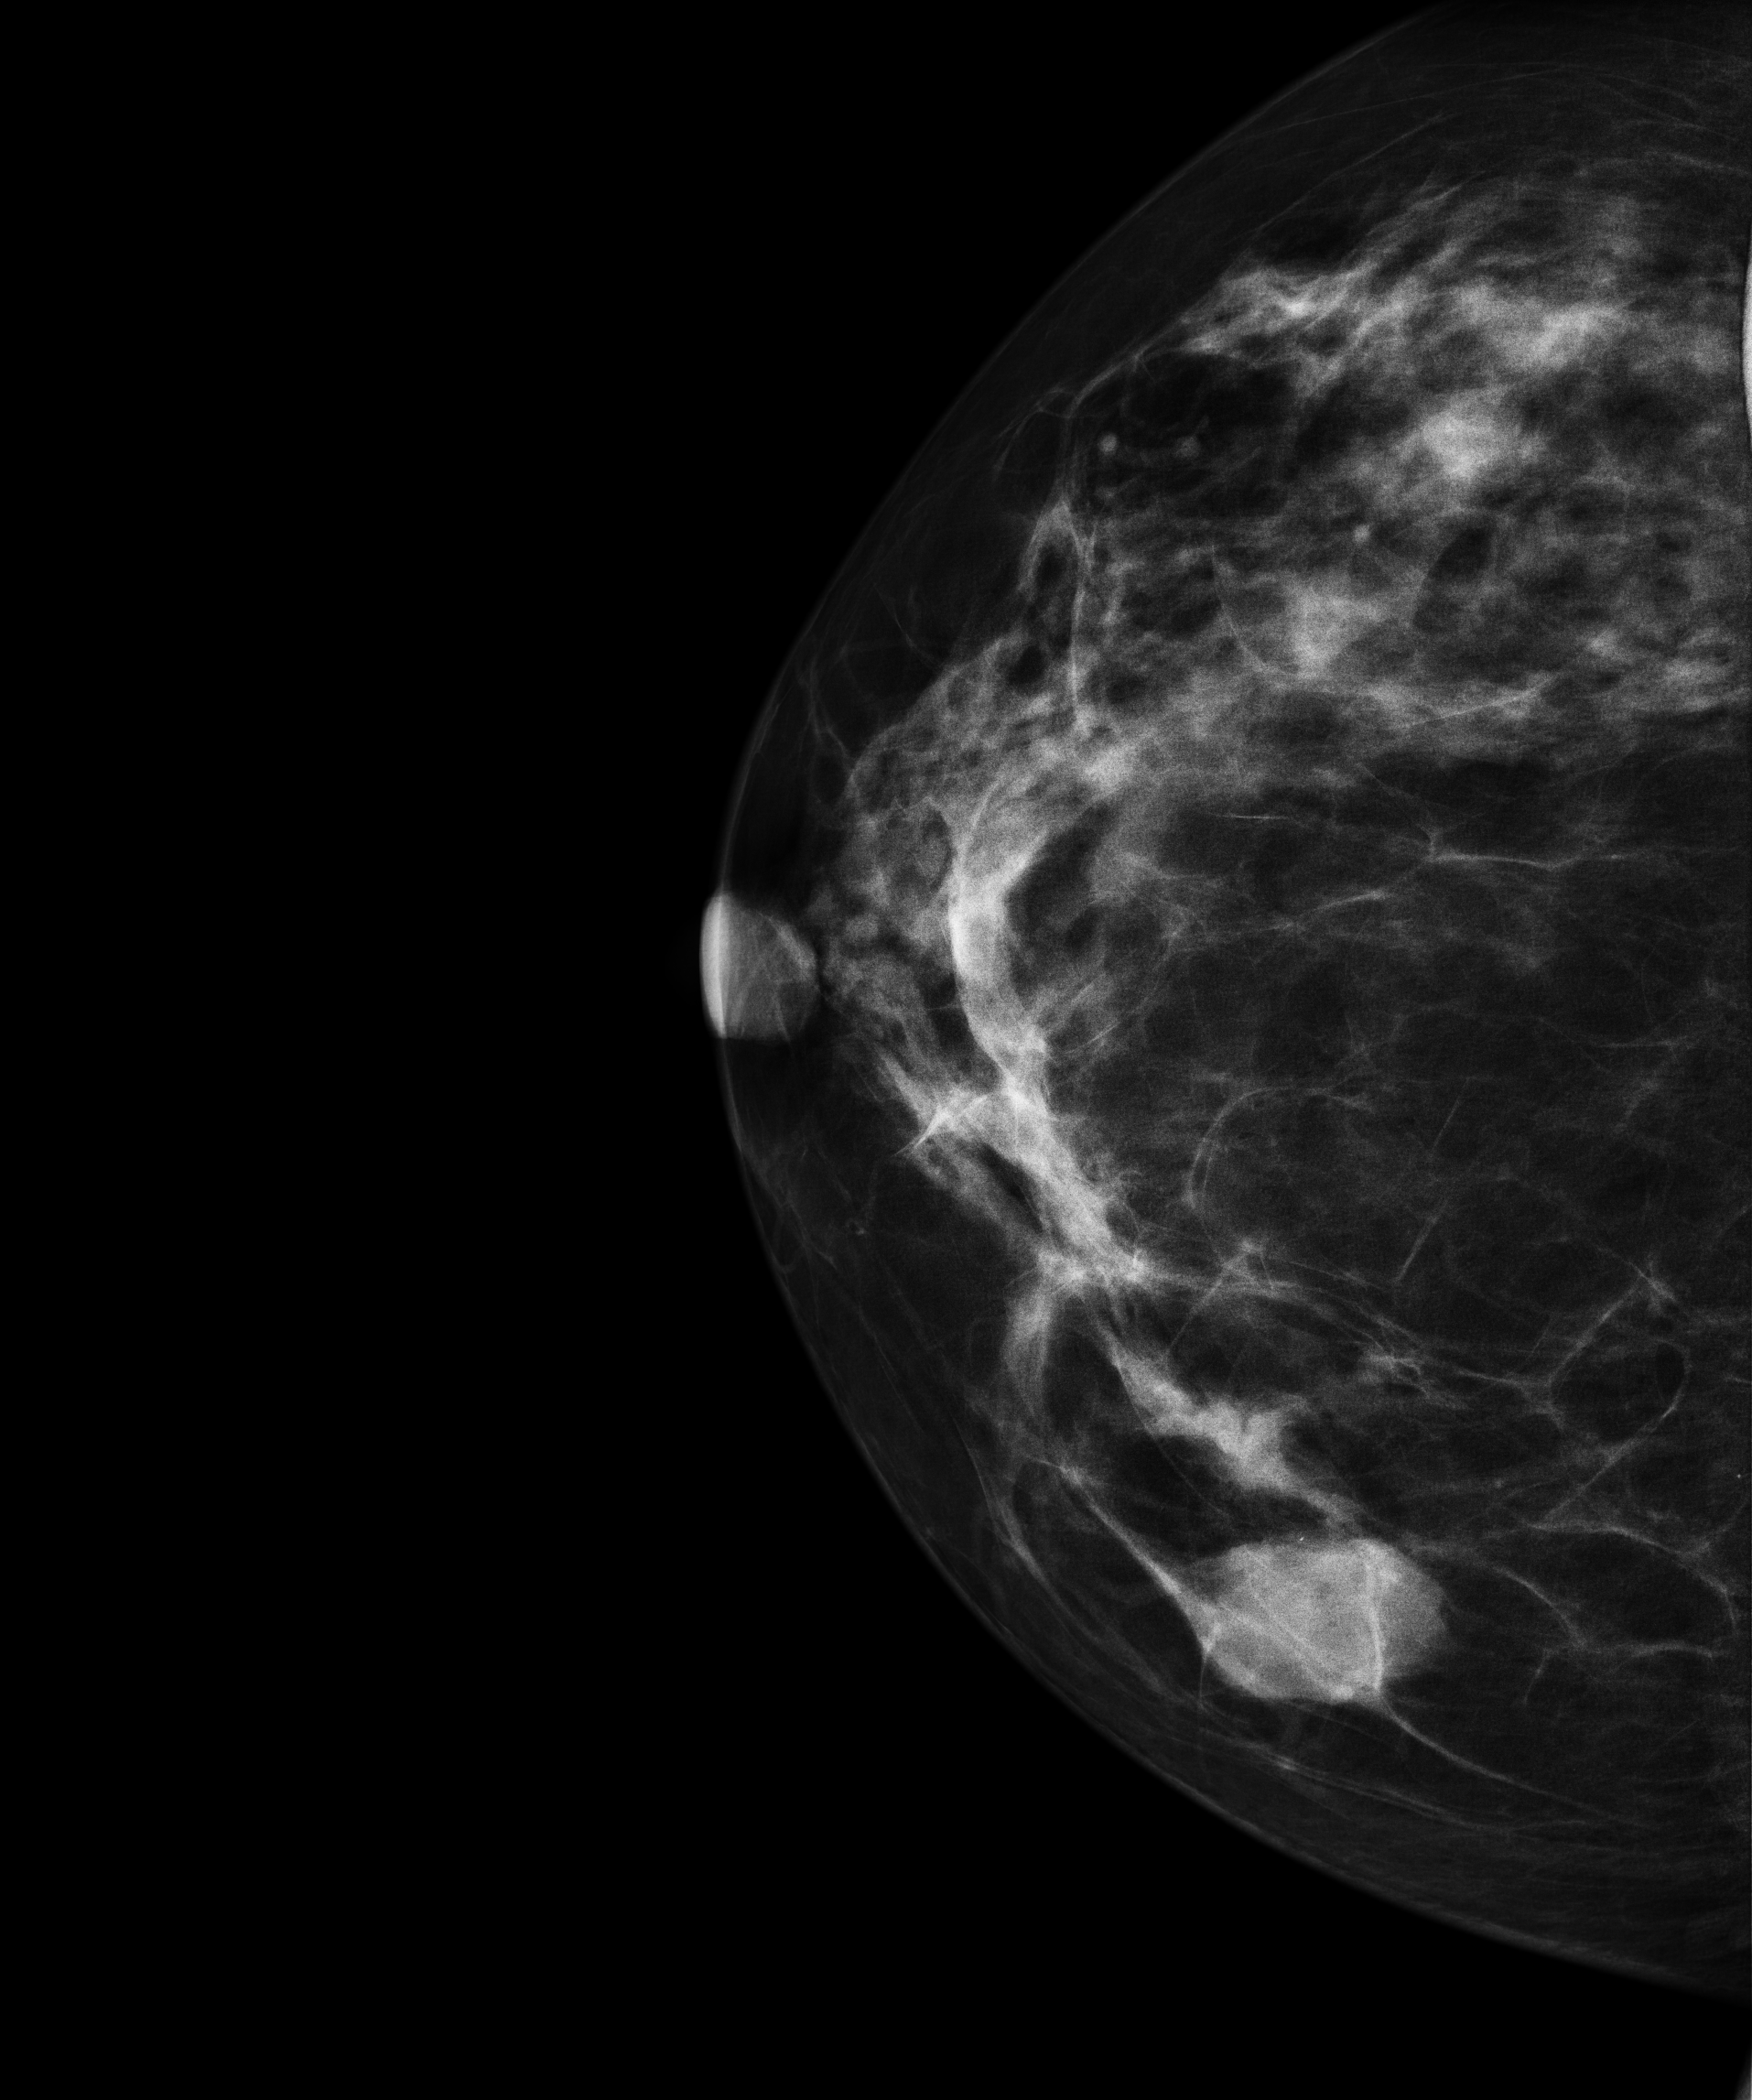
Mammogram — right cranio-caudal. 52 y/o patient.
This breast has a mass, pathology-confirmed benign.